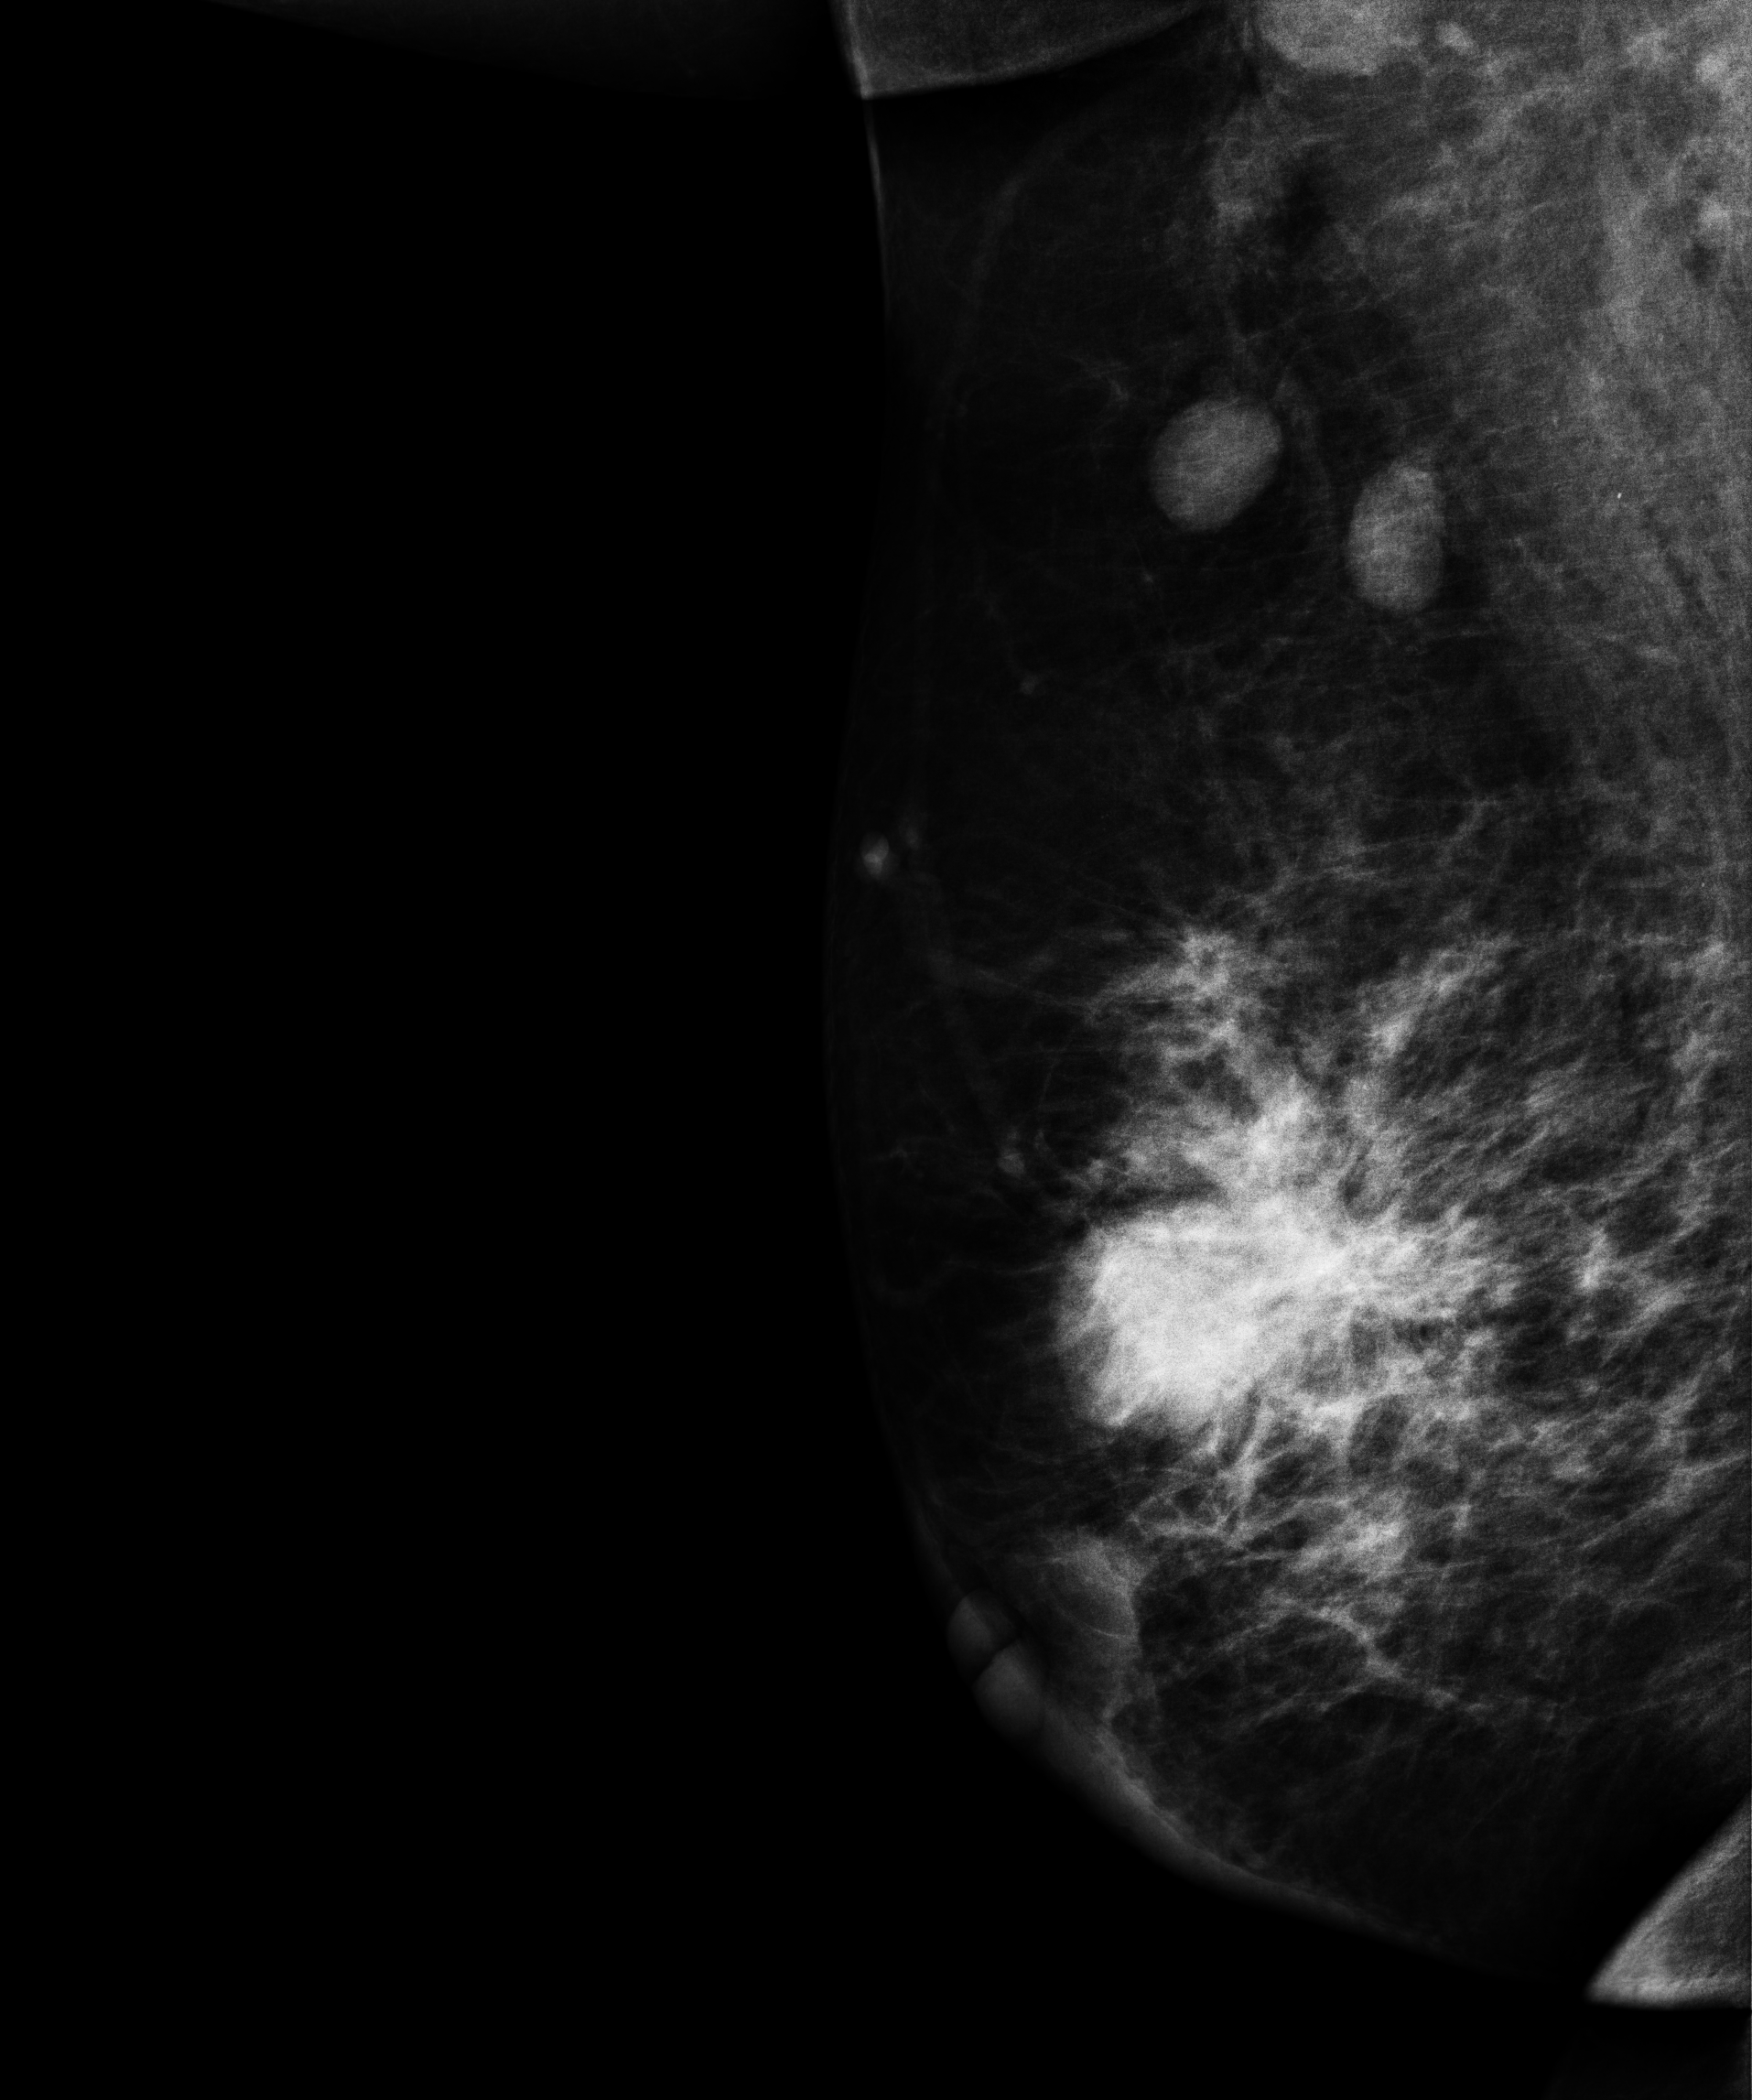
Right-breast mammogram, medio-lateral oblique. 51-year-old patient.
This breast has a mass, pathology-confirmed malignant. Molecular subtype: luminal A.